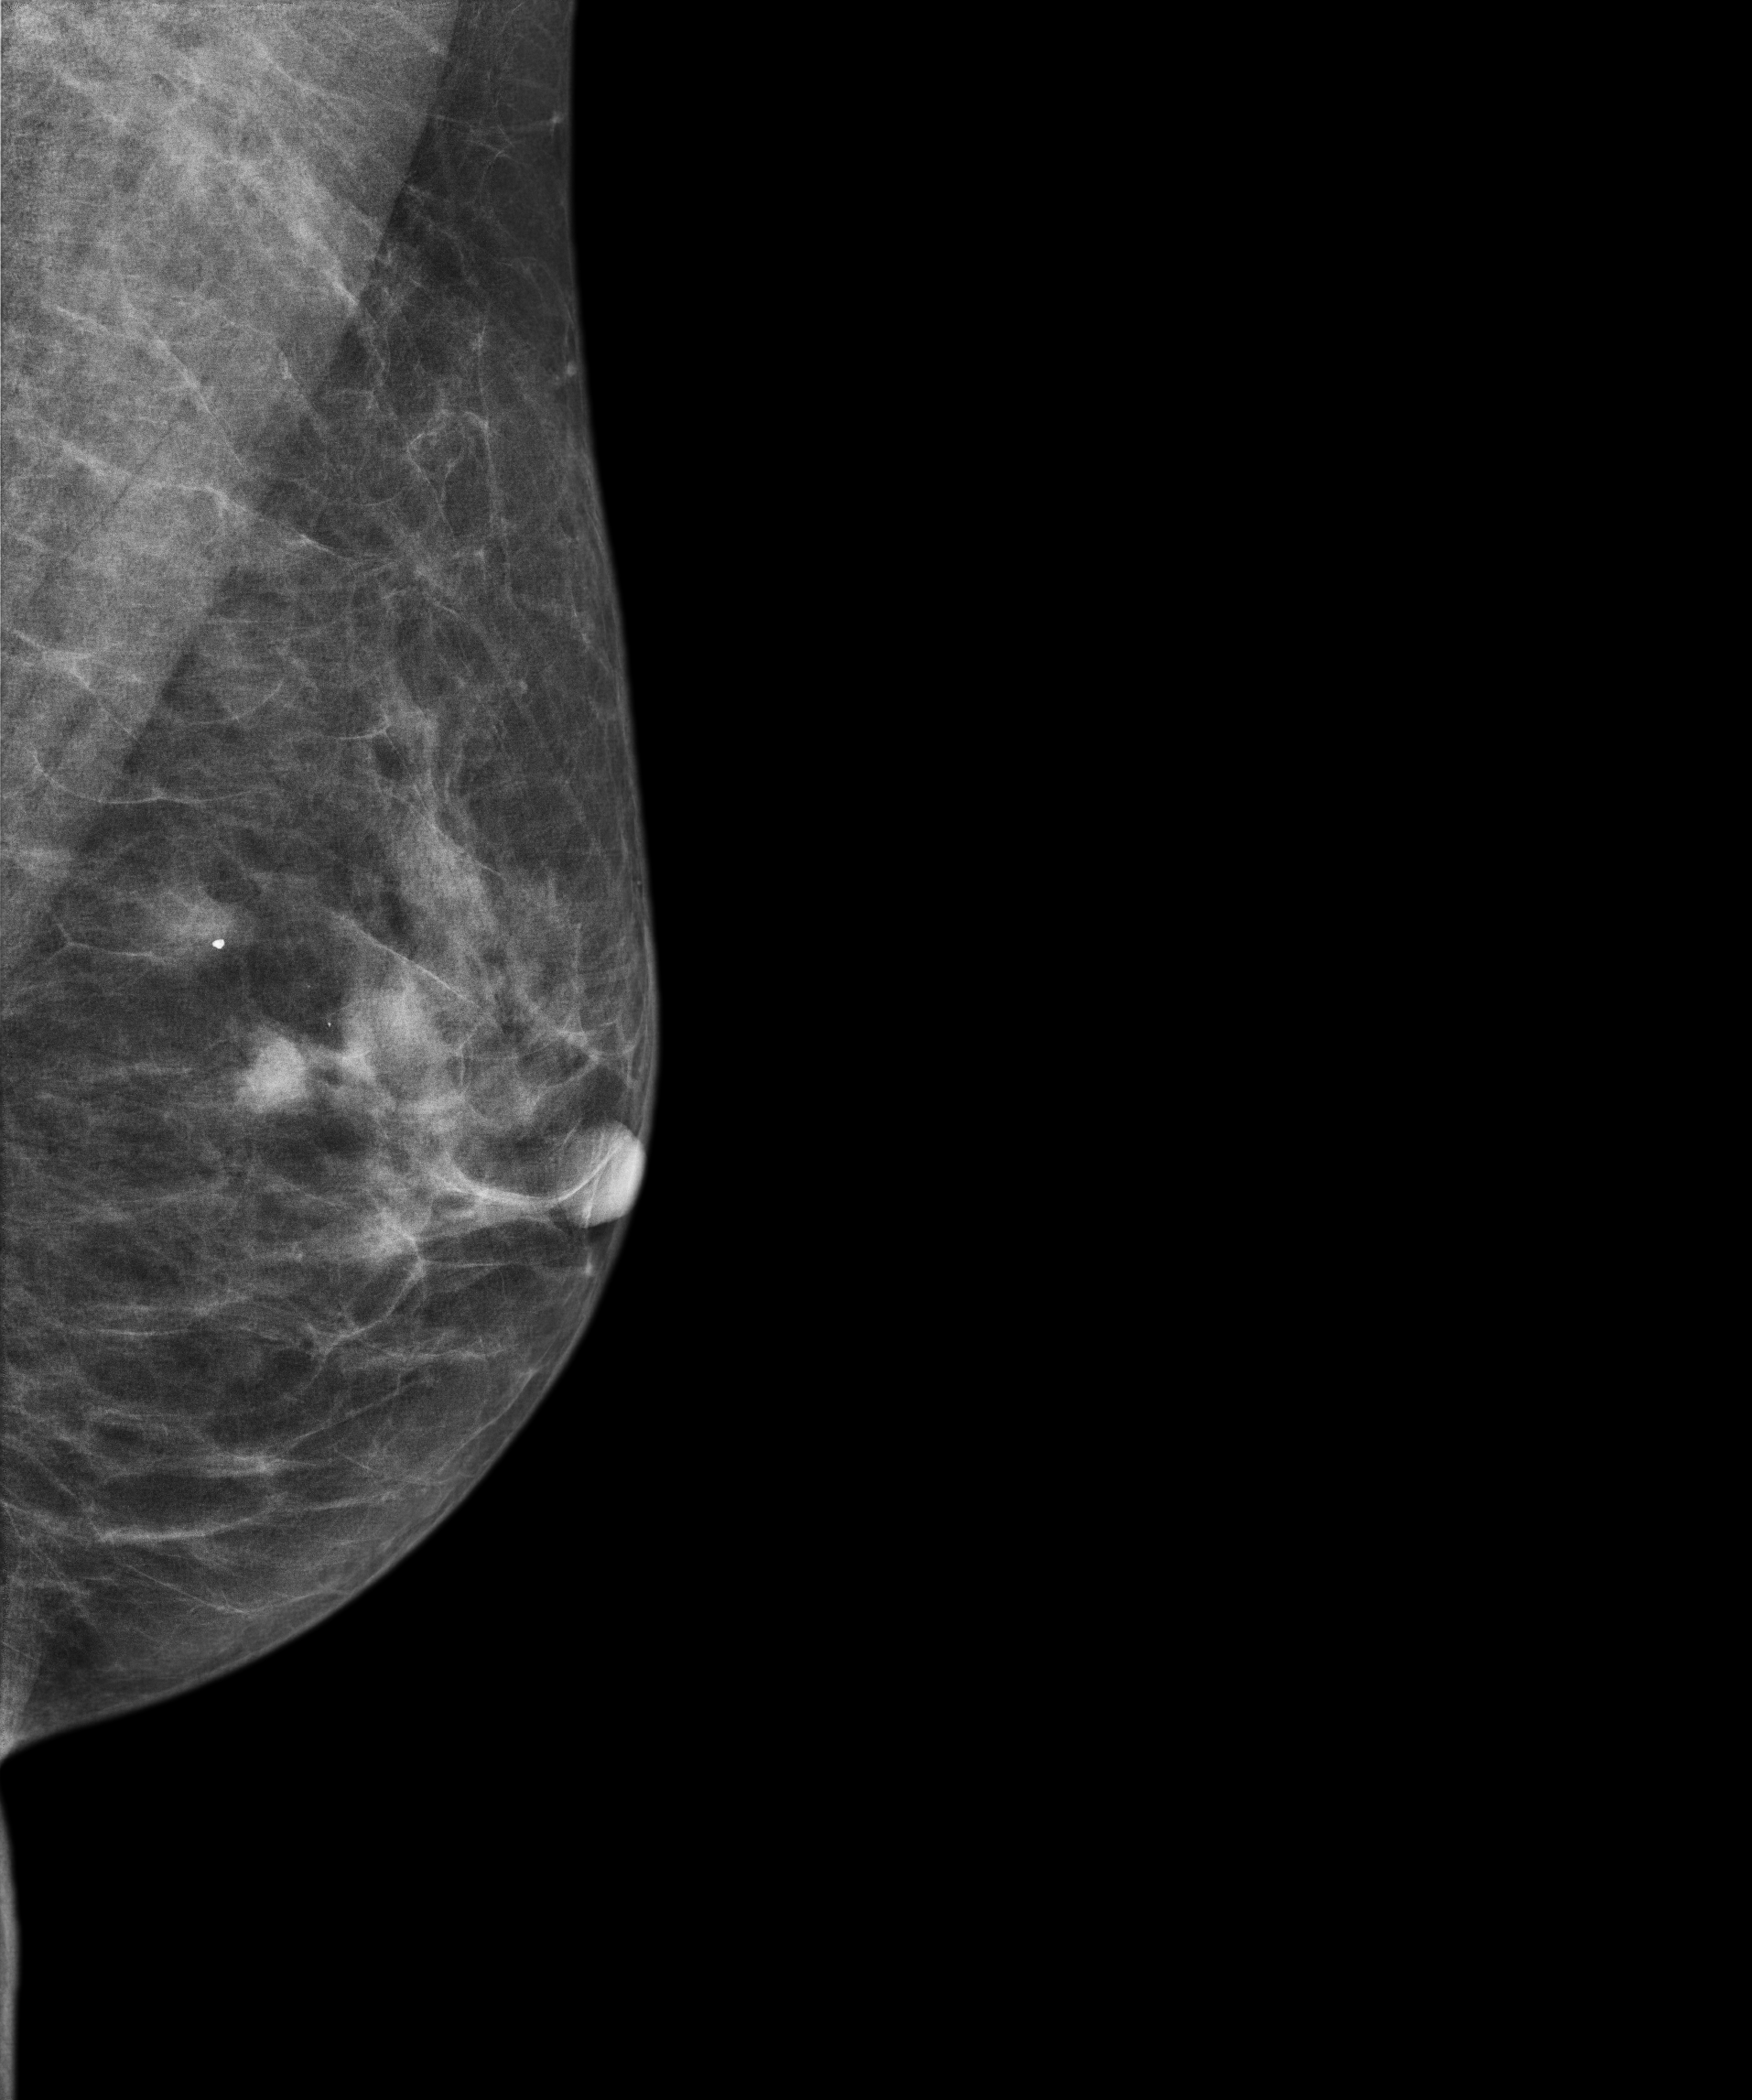
Digital mammography. Left breast, medio-lateral oblique projection. 58 y/o patient.
This breast has a mass, biopsy-proven malignant.